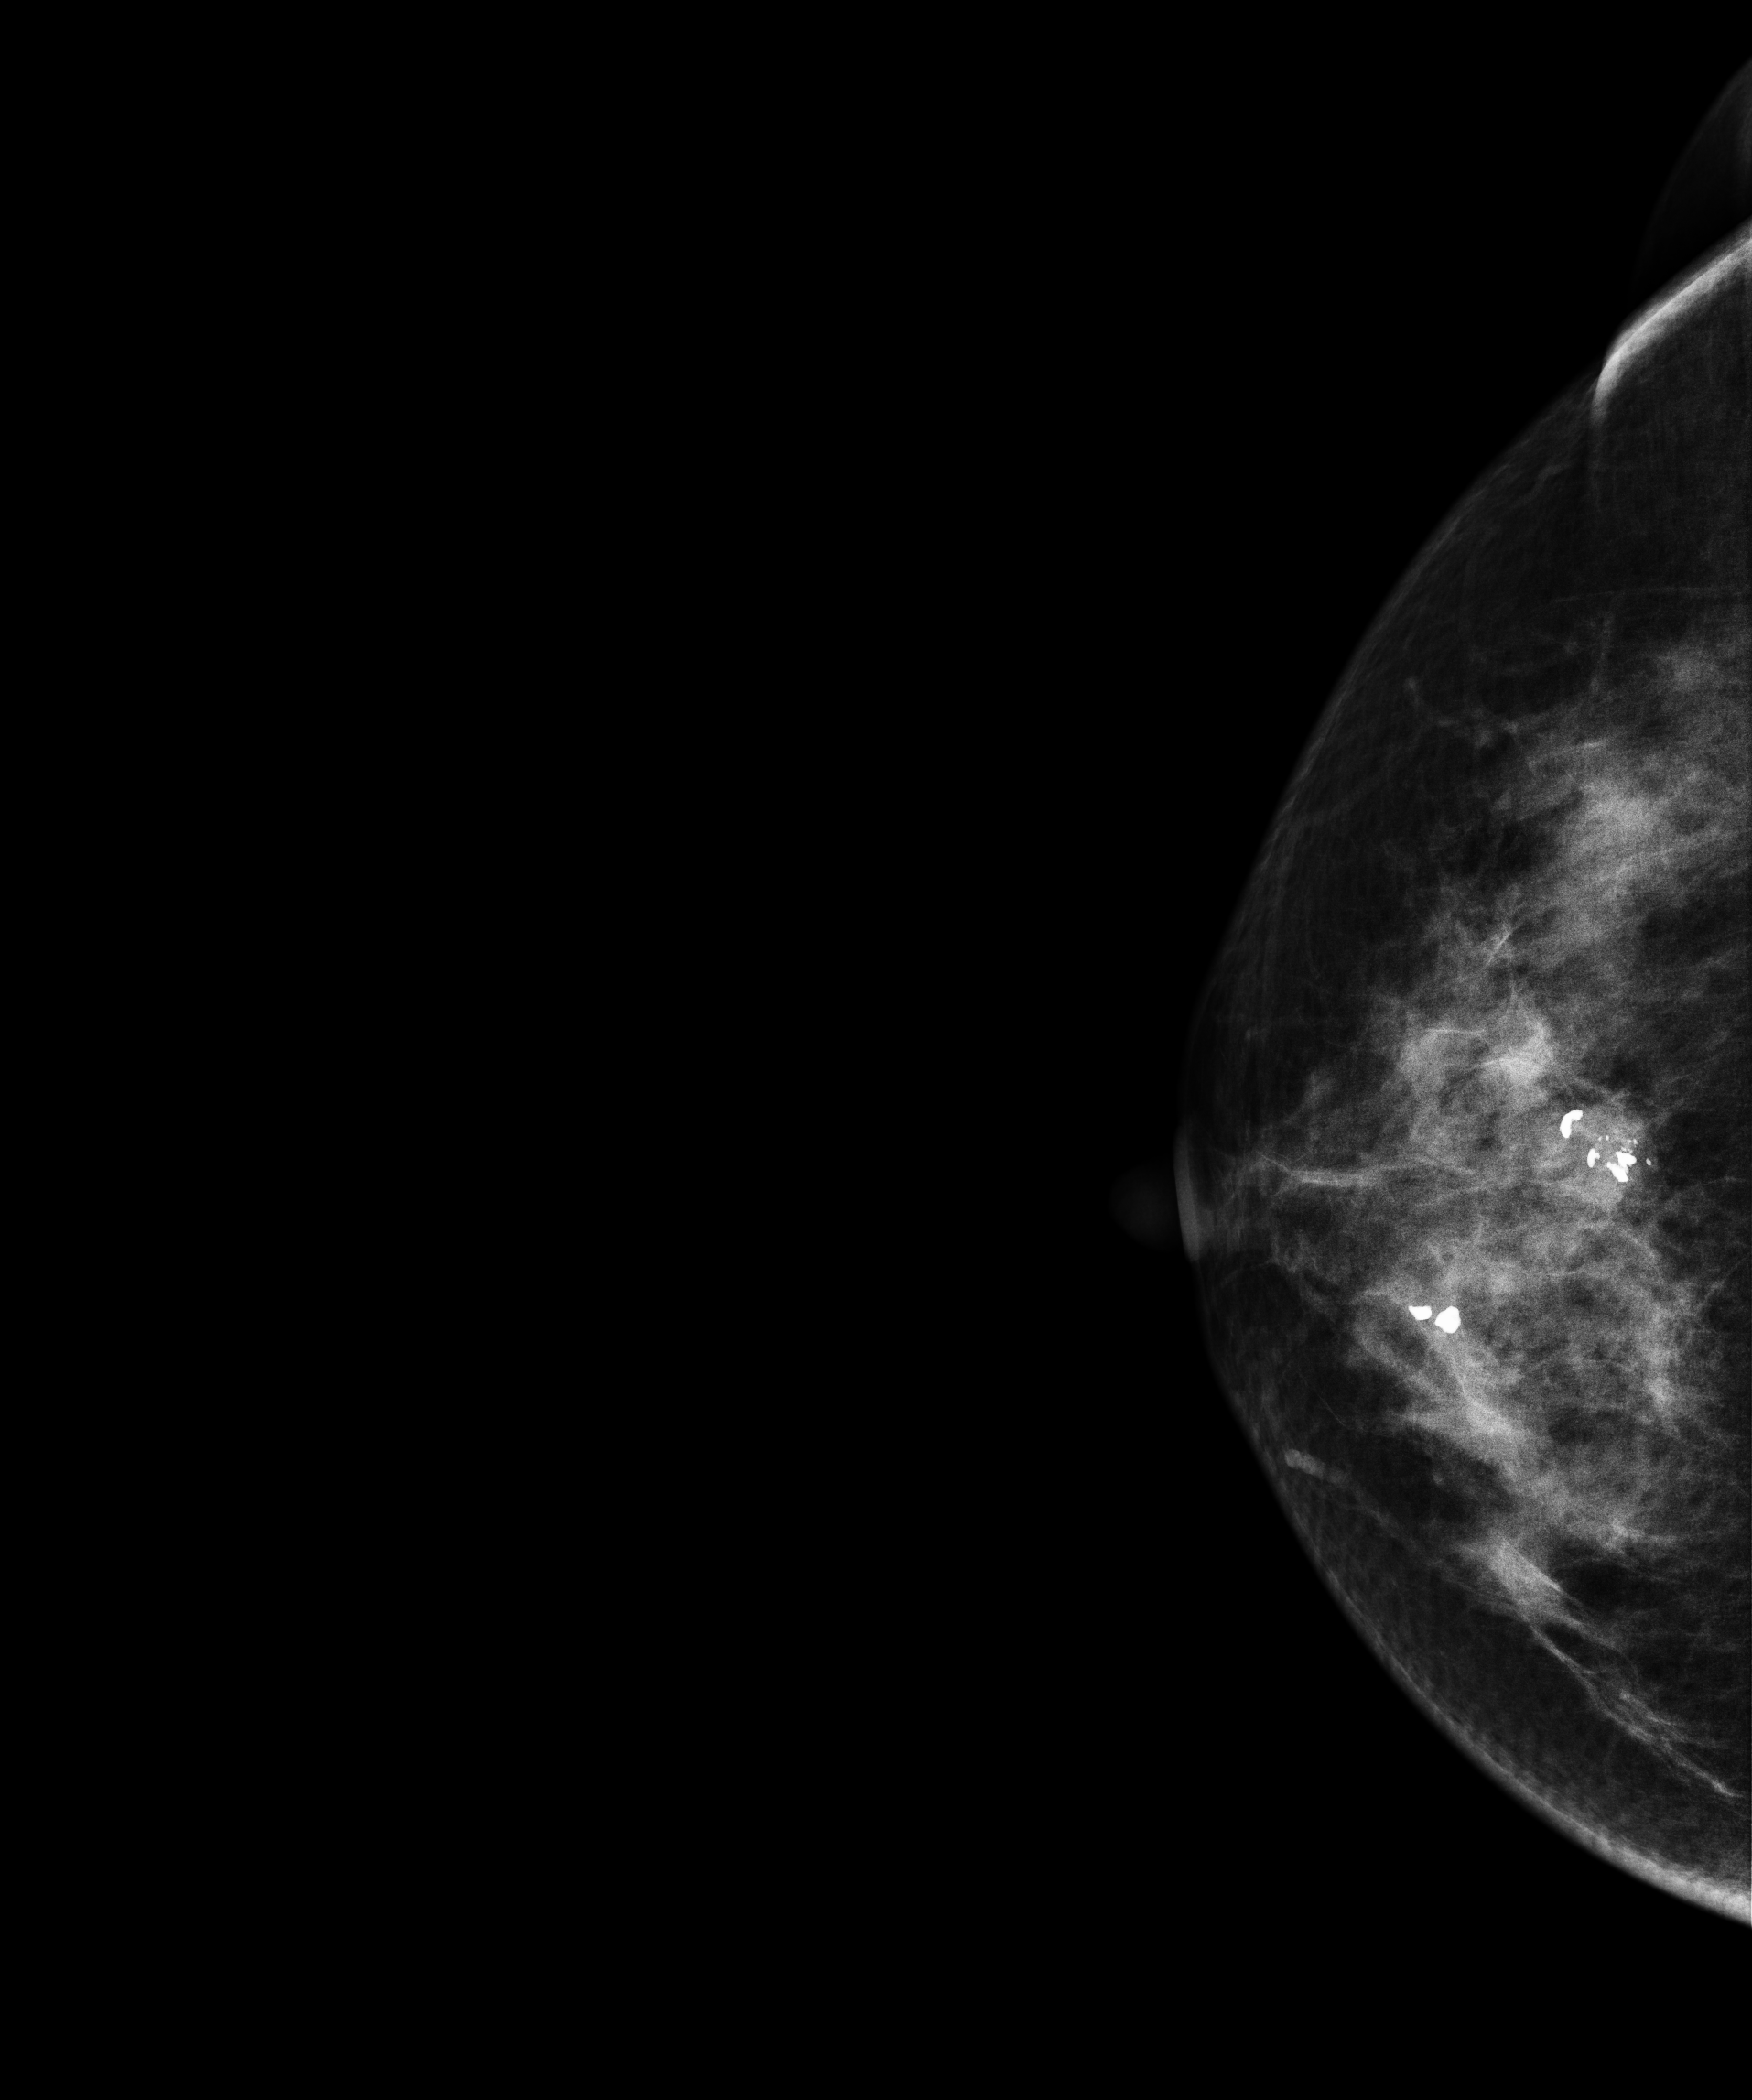
Mammogram — right CC. 50 y/o patient.
This breast has a mass and calcifications, pathology-confirmed benign.